Digital mammography. Left breast, MLO projection. 43-year-old patient.
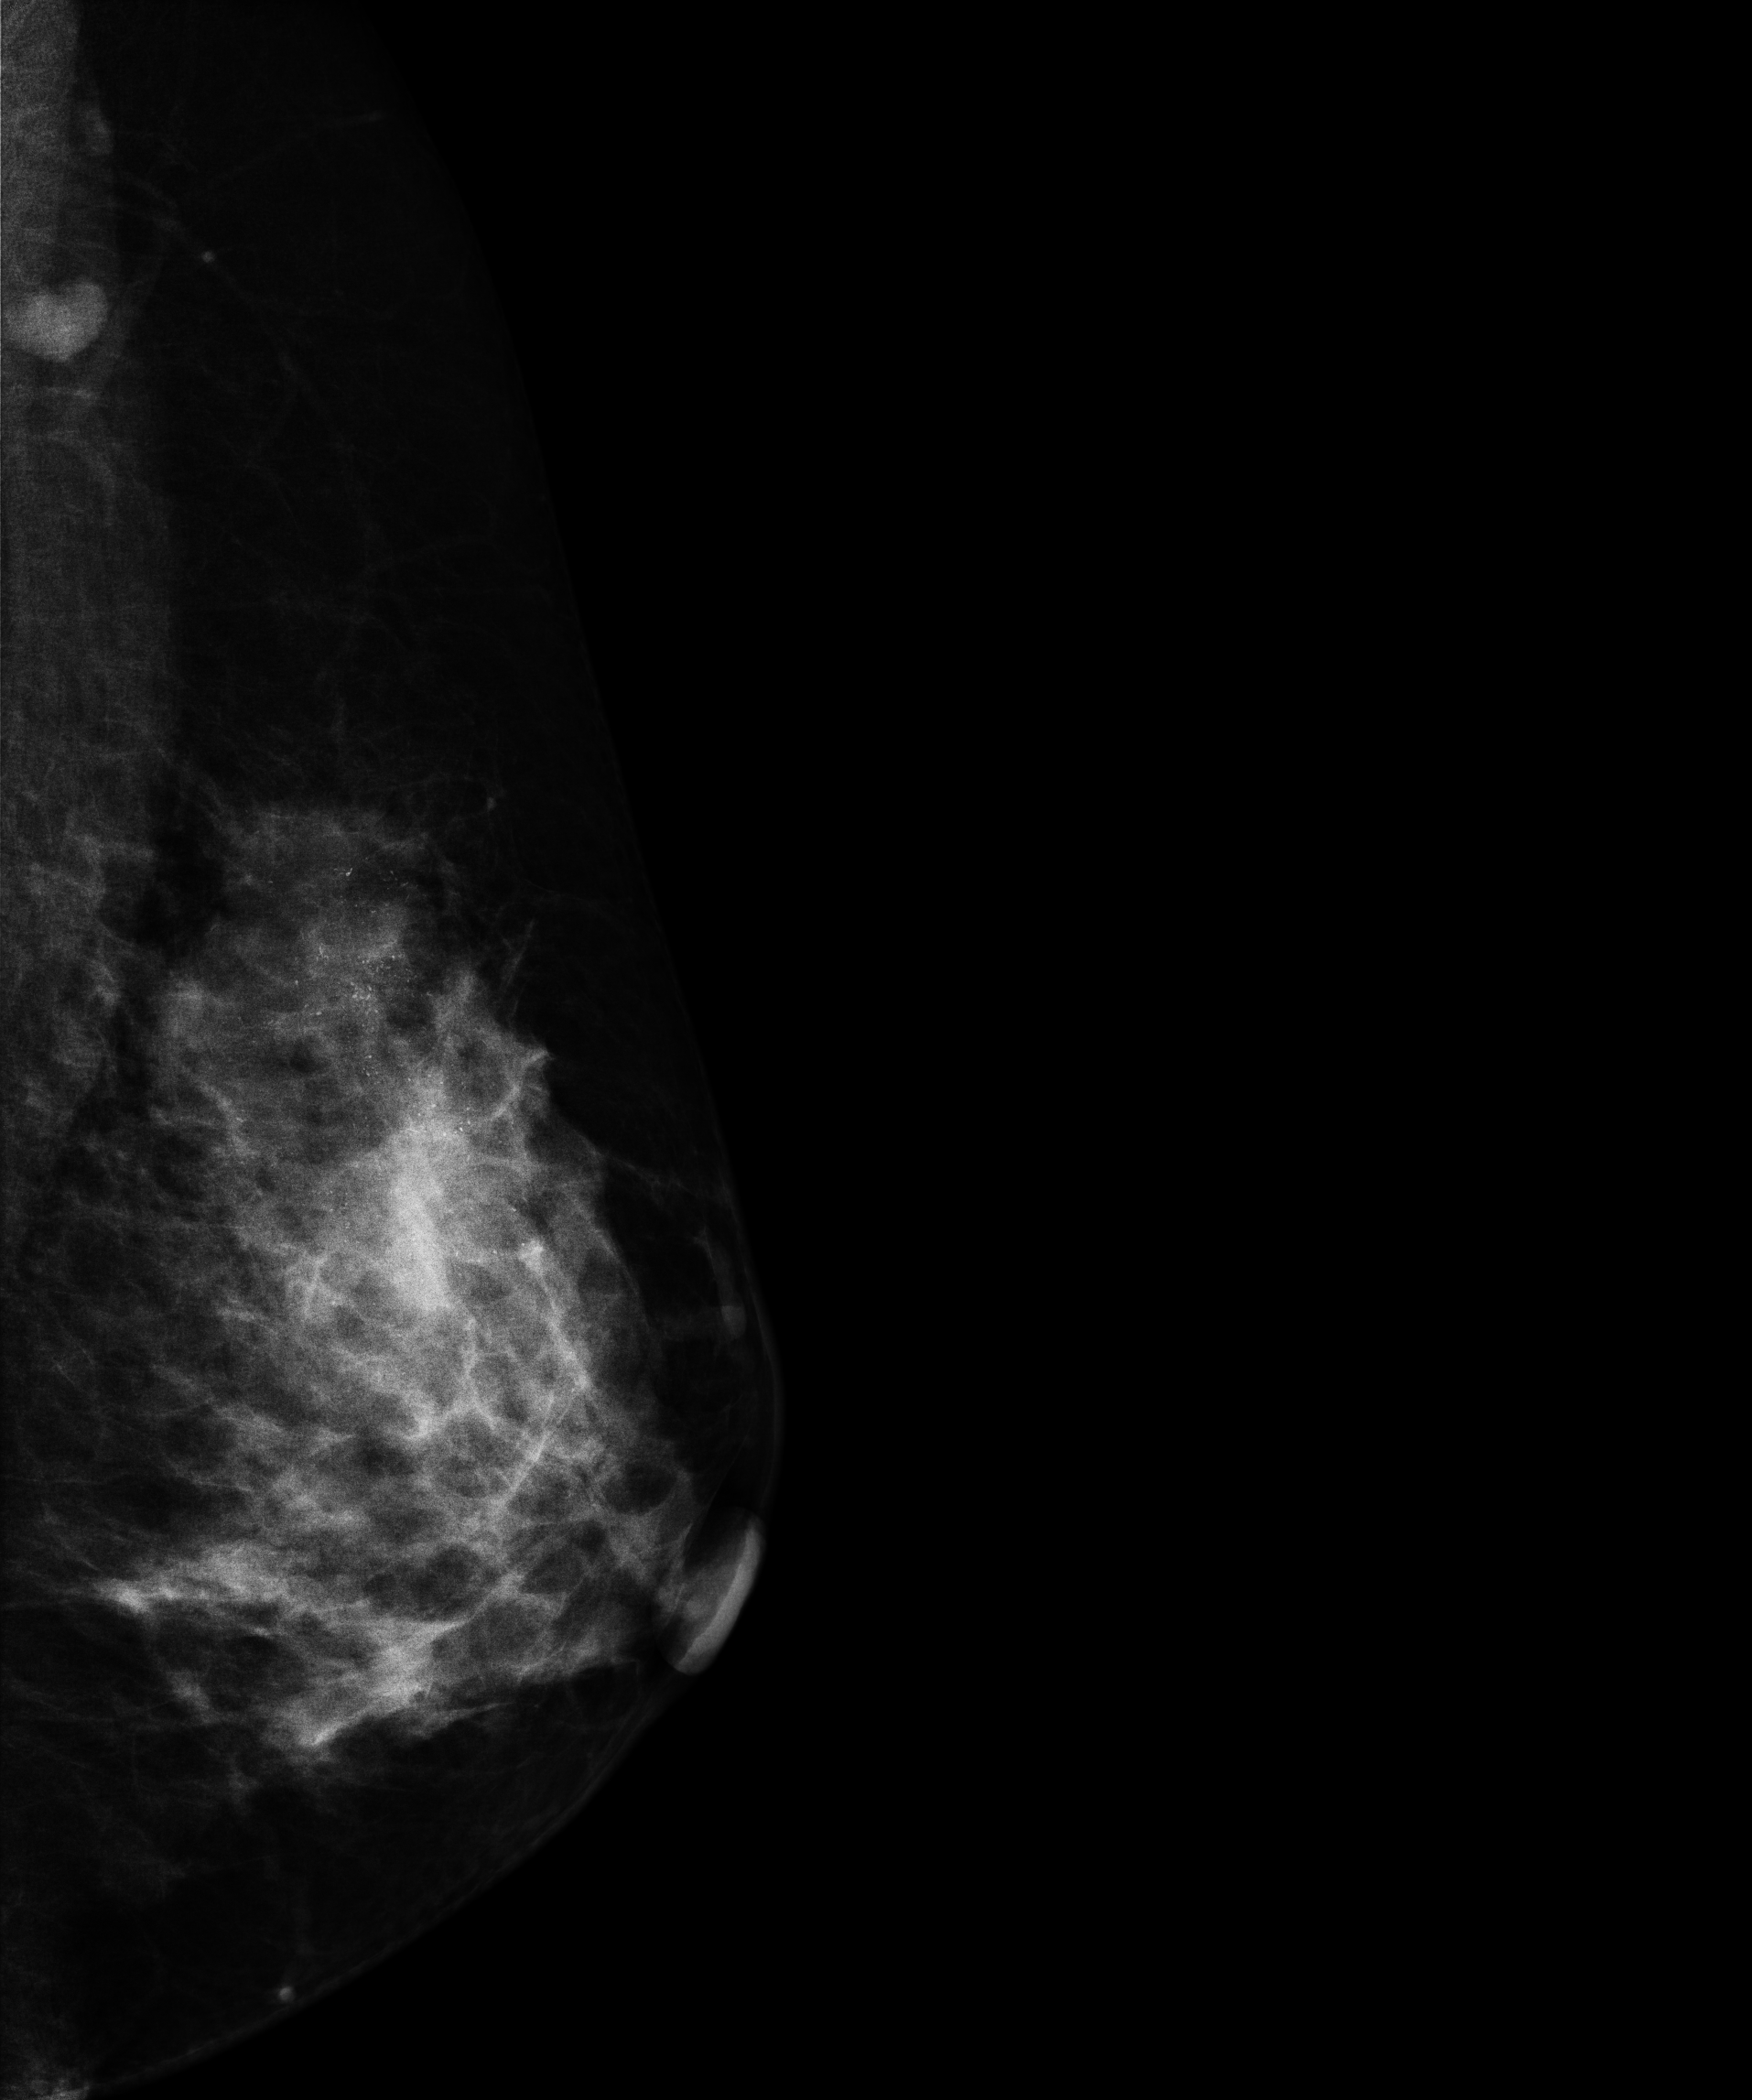
This breast has a mass and calcifications, pathology-confirmed malignant. Molecular subtype: HER2-enriched.